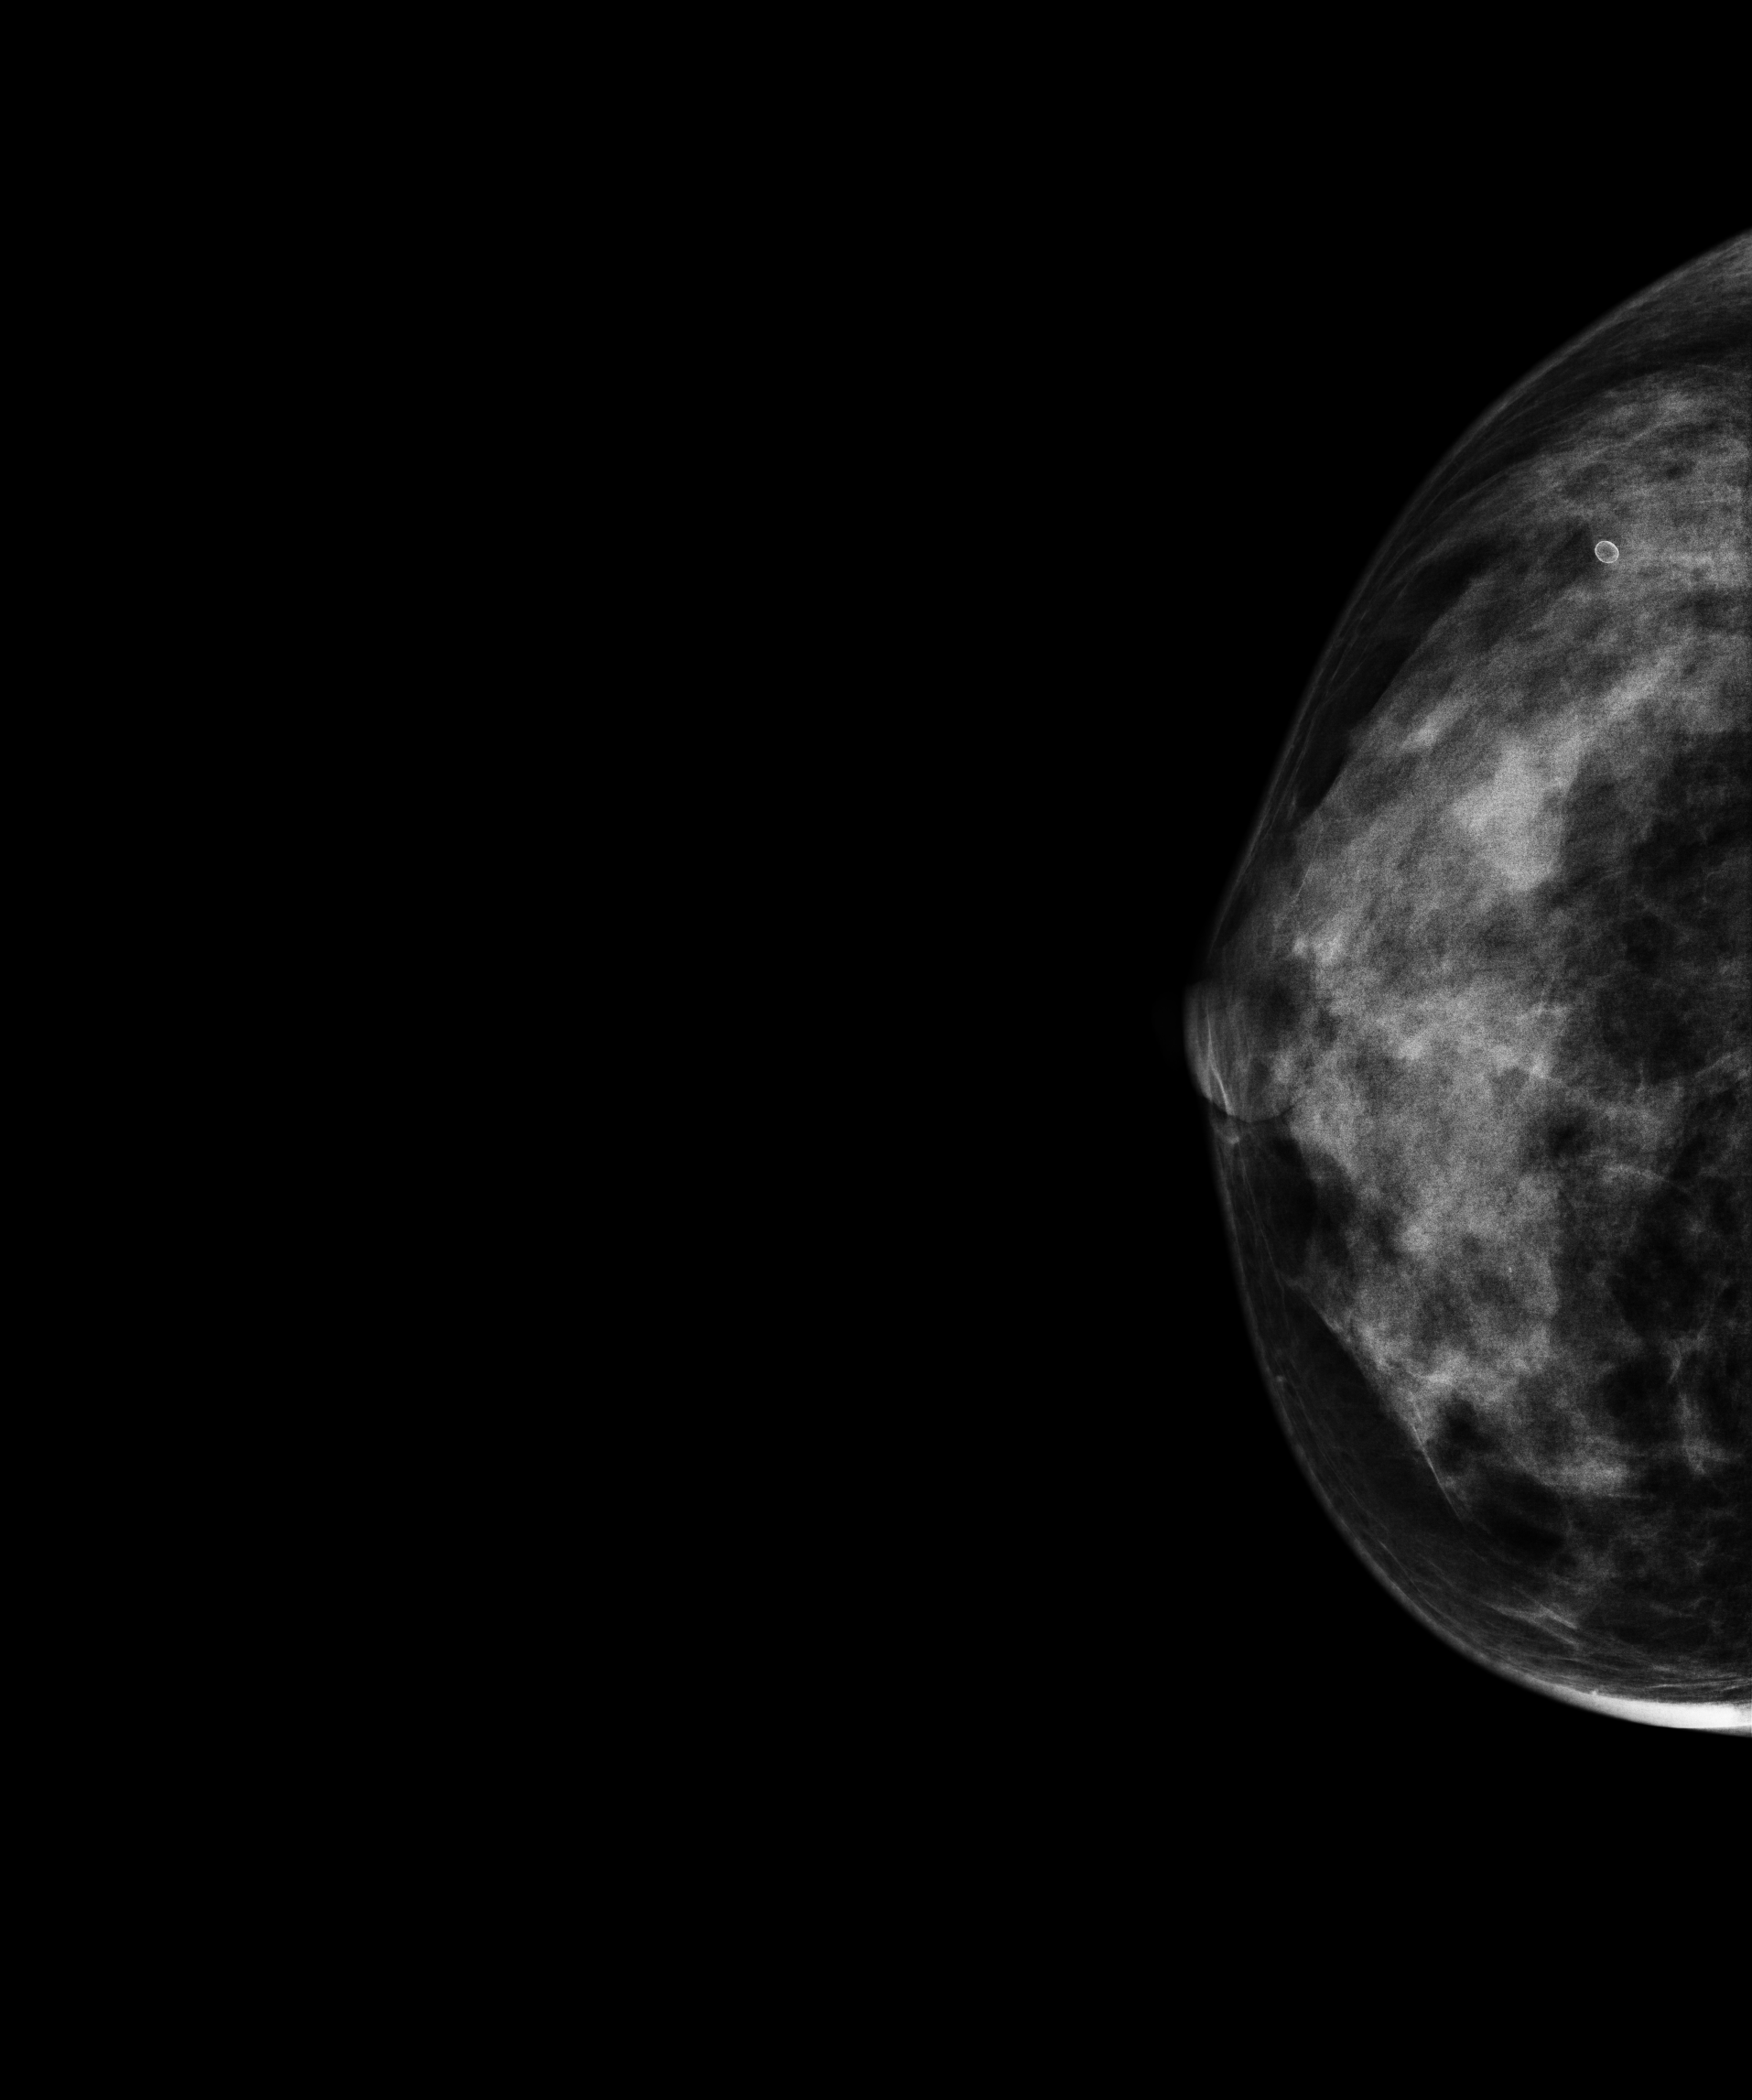
Mammogram, right breast, CC view. 45-year-old patient.
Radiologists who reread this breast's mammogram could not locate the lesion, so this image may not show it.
This breast has a mass, biopsy-proven benign.